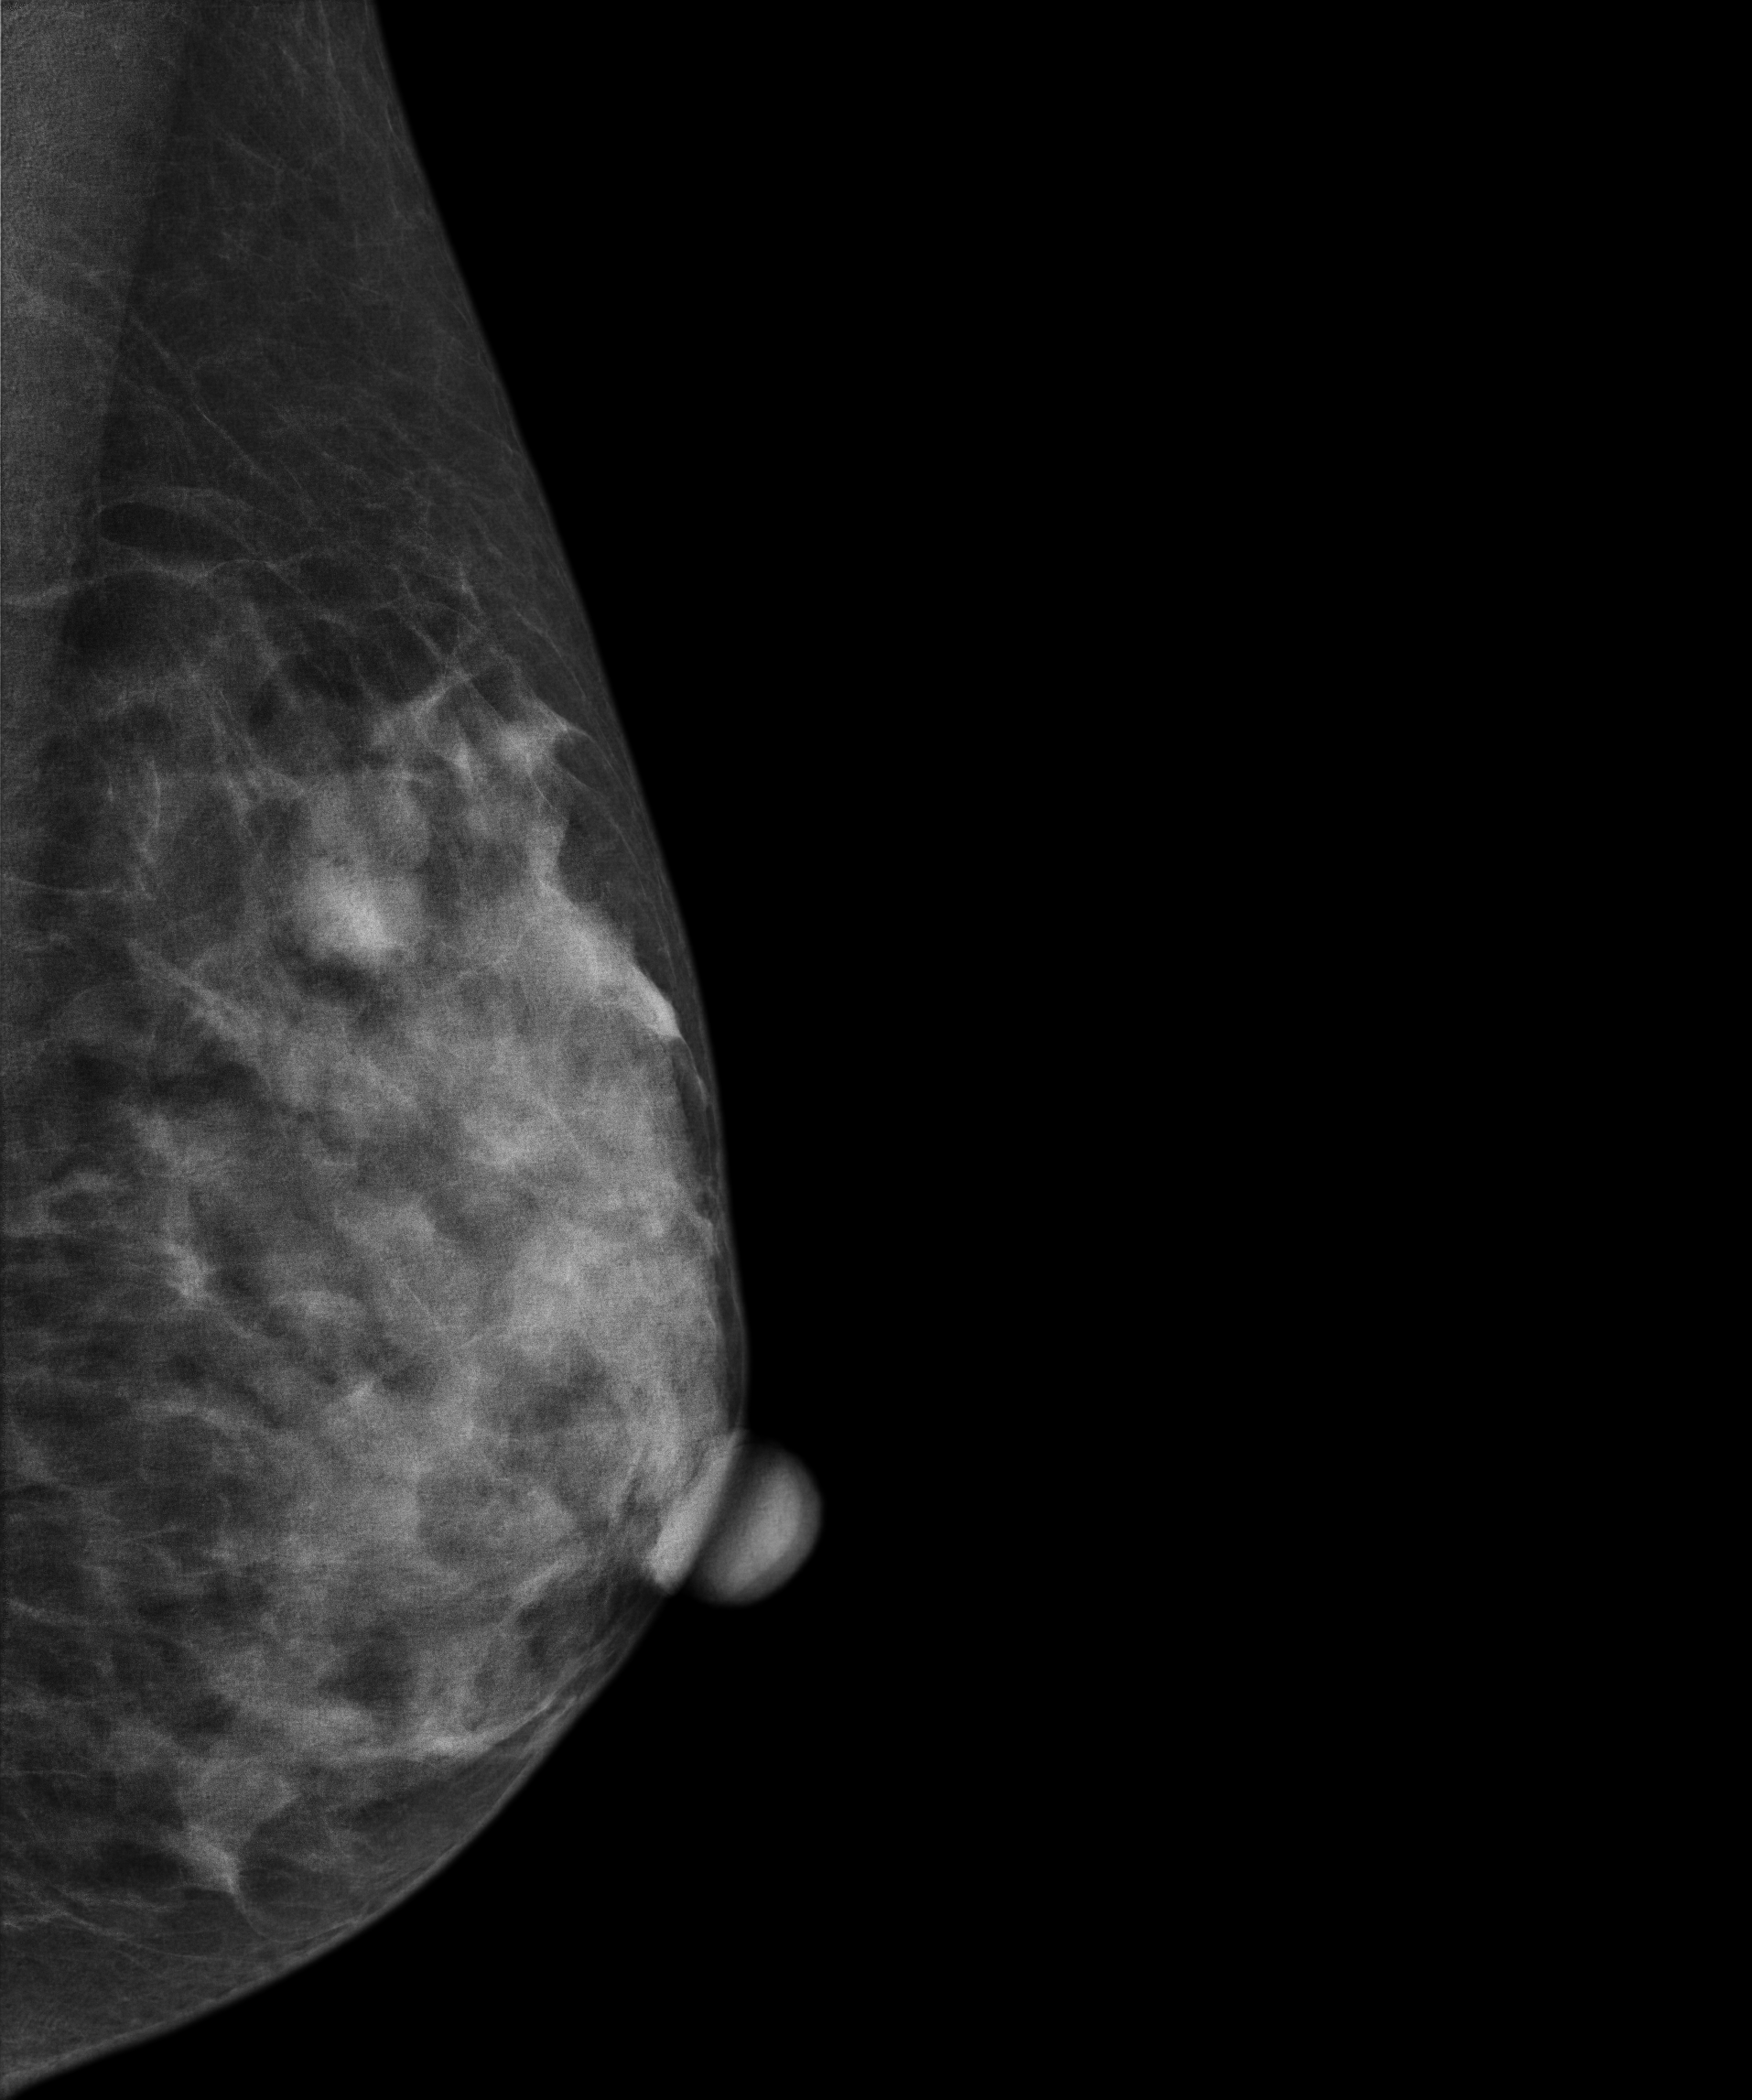
Mammogram, left breast, MLO view. Patient age 34.
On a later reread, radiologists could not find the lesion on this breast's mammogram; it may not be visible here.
This breast has a mass, biopsy-confirmed benign.